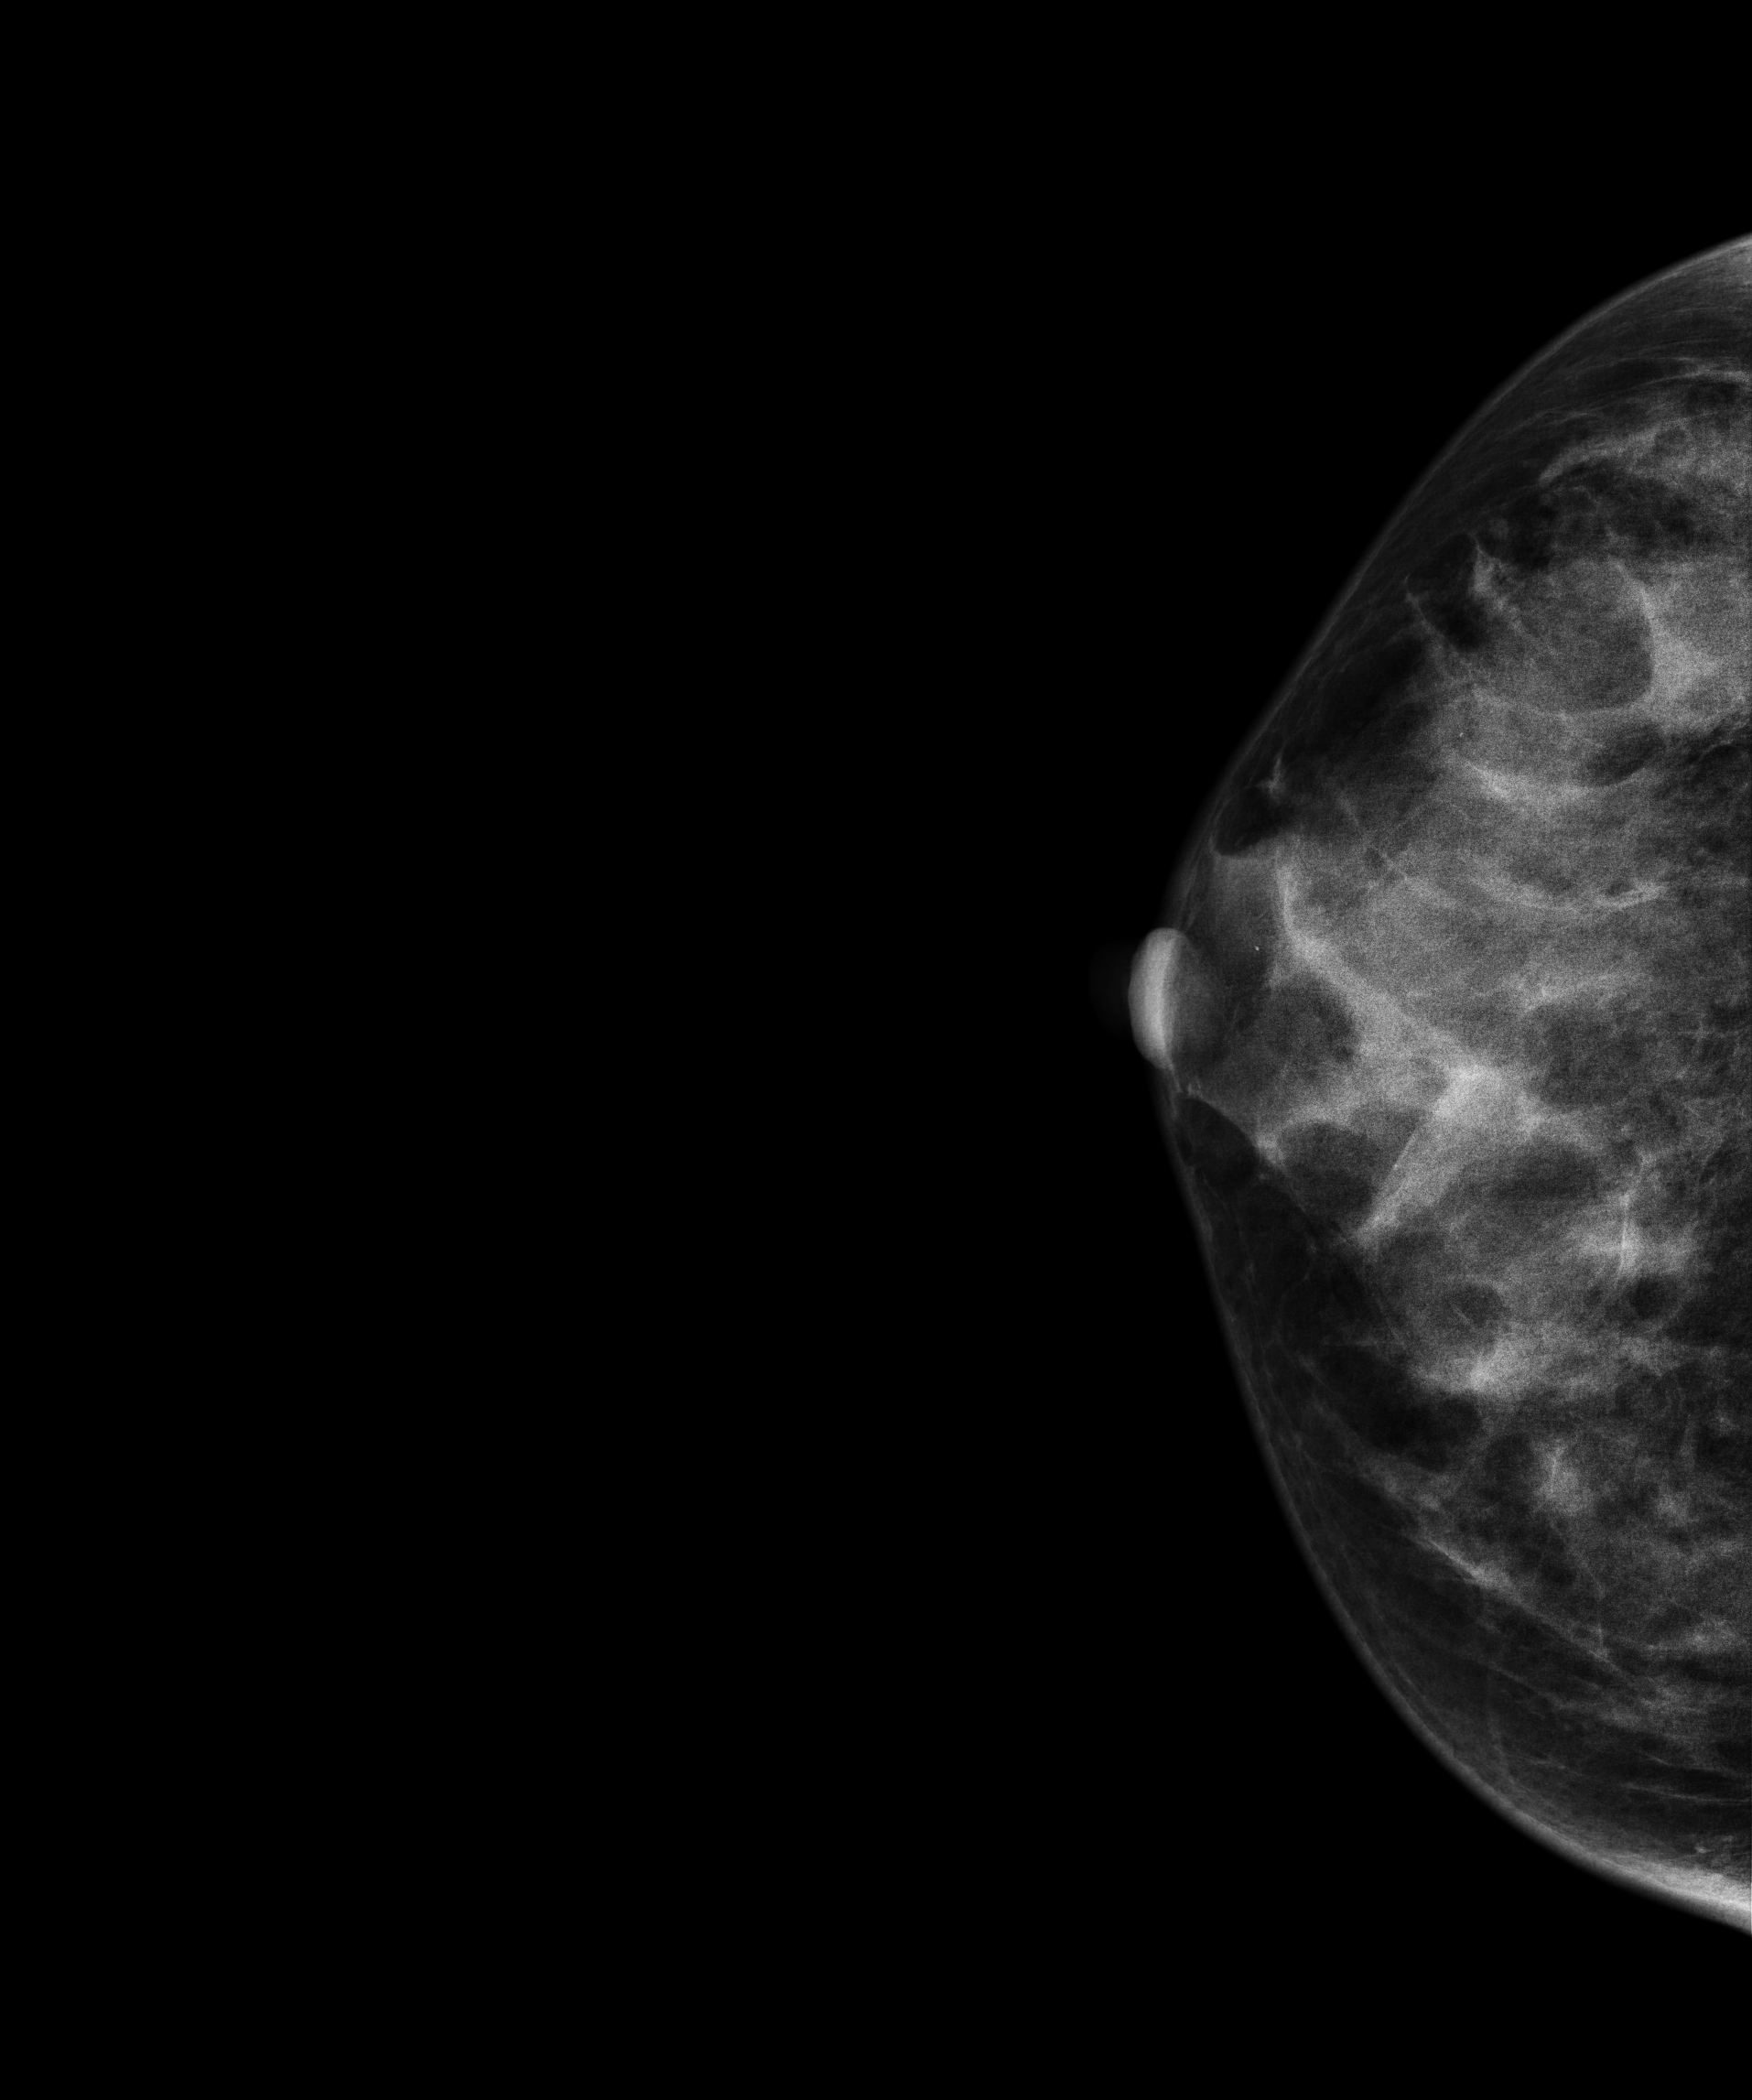
Right-breast mammogram, cranio-caudal. Patient age 50.
This breast has a mass, histologically confirmed malignant. Molecular subtype: luminal B.